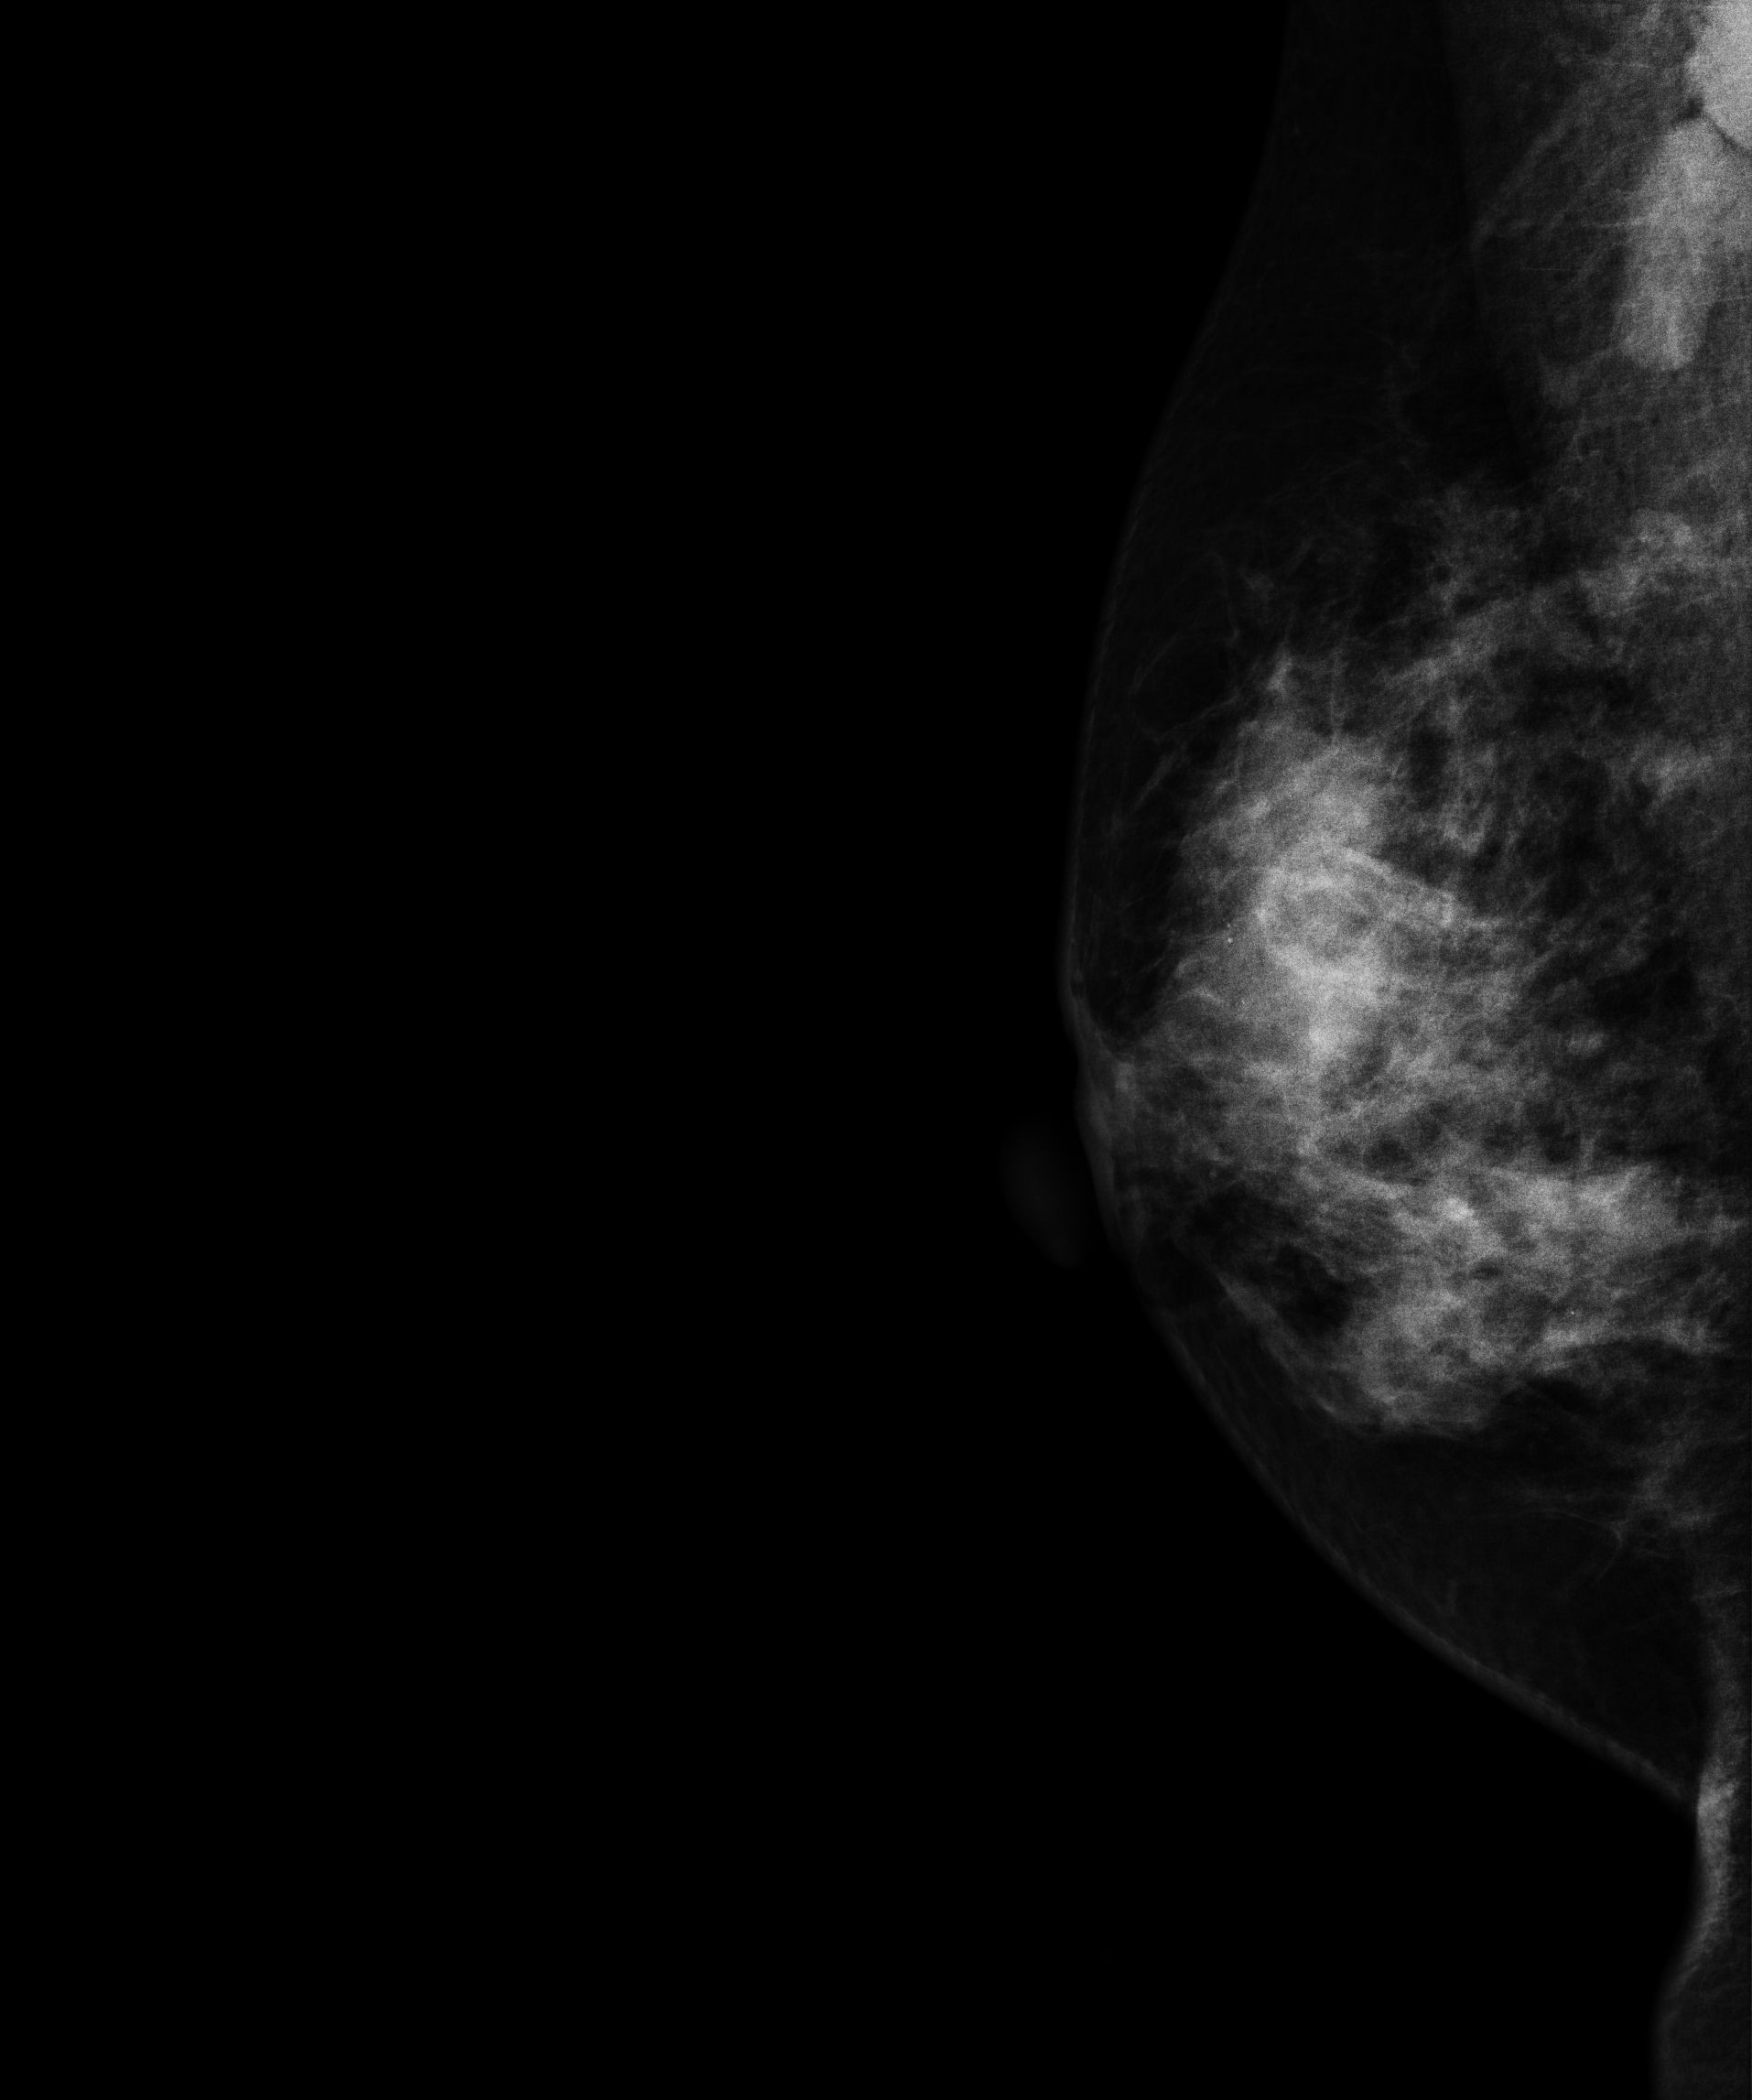
Digital mammography. Right breast, MLO projection. 40-year-old patient.
This breast has a mass and calcifications, biopsy-confirmed malignant. Molecular subtype: luminal B.